Digital mammography. Right breast, medio-lateral oblique projection. 49 y/o patient.
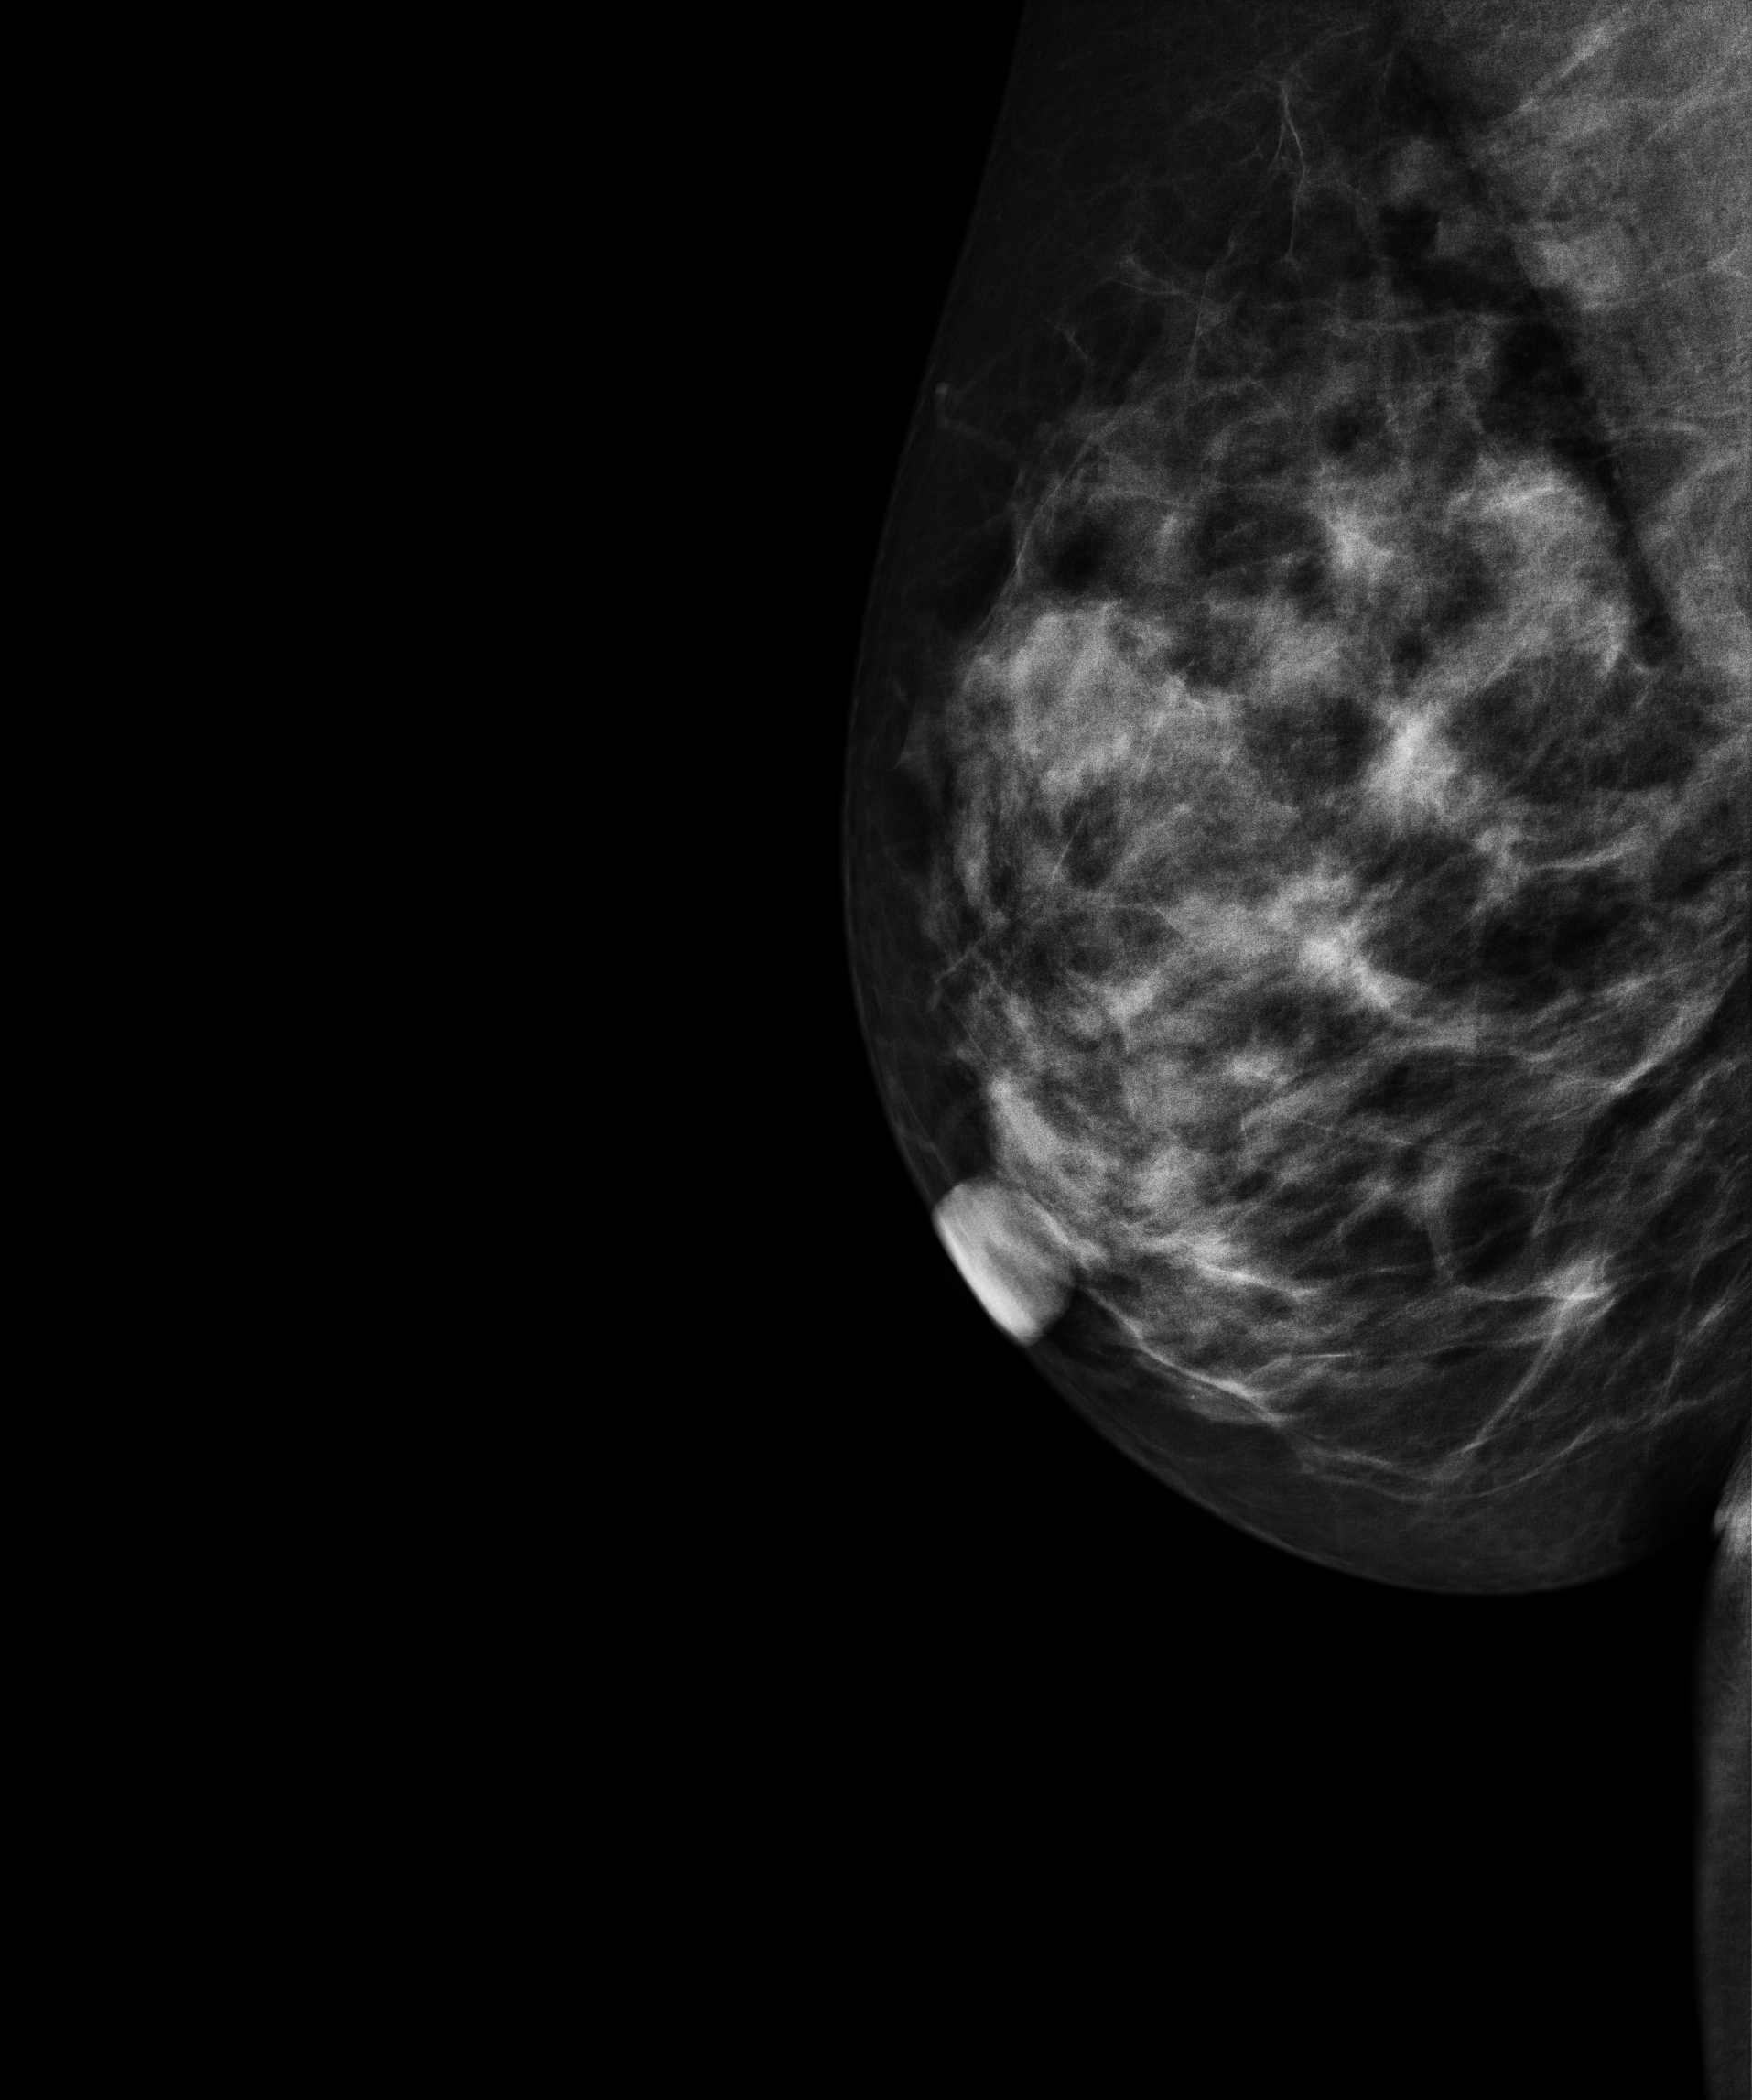
Contralateral breast — no documented abnormality on this side.